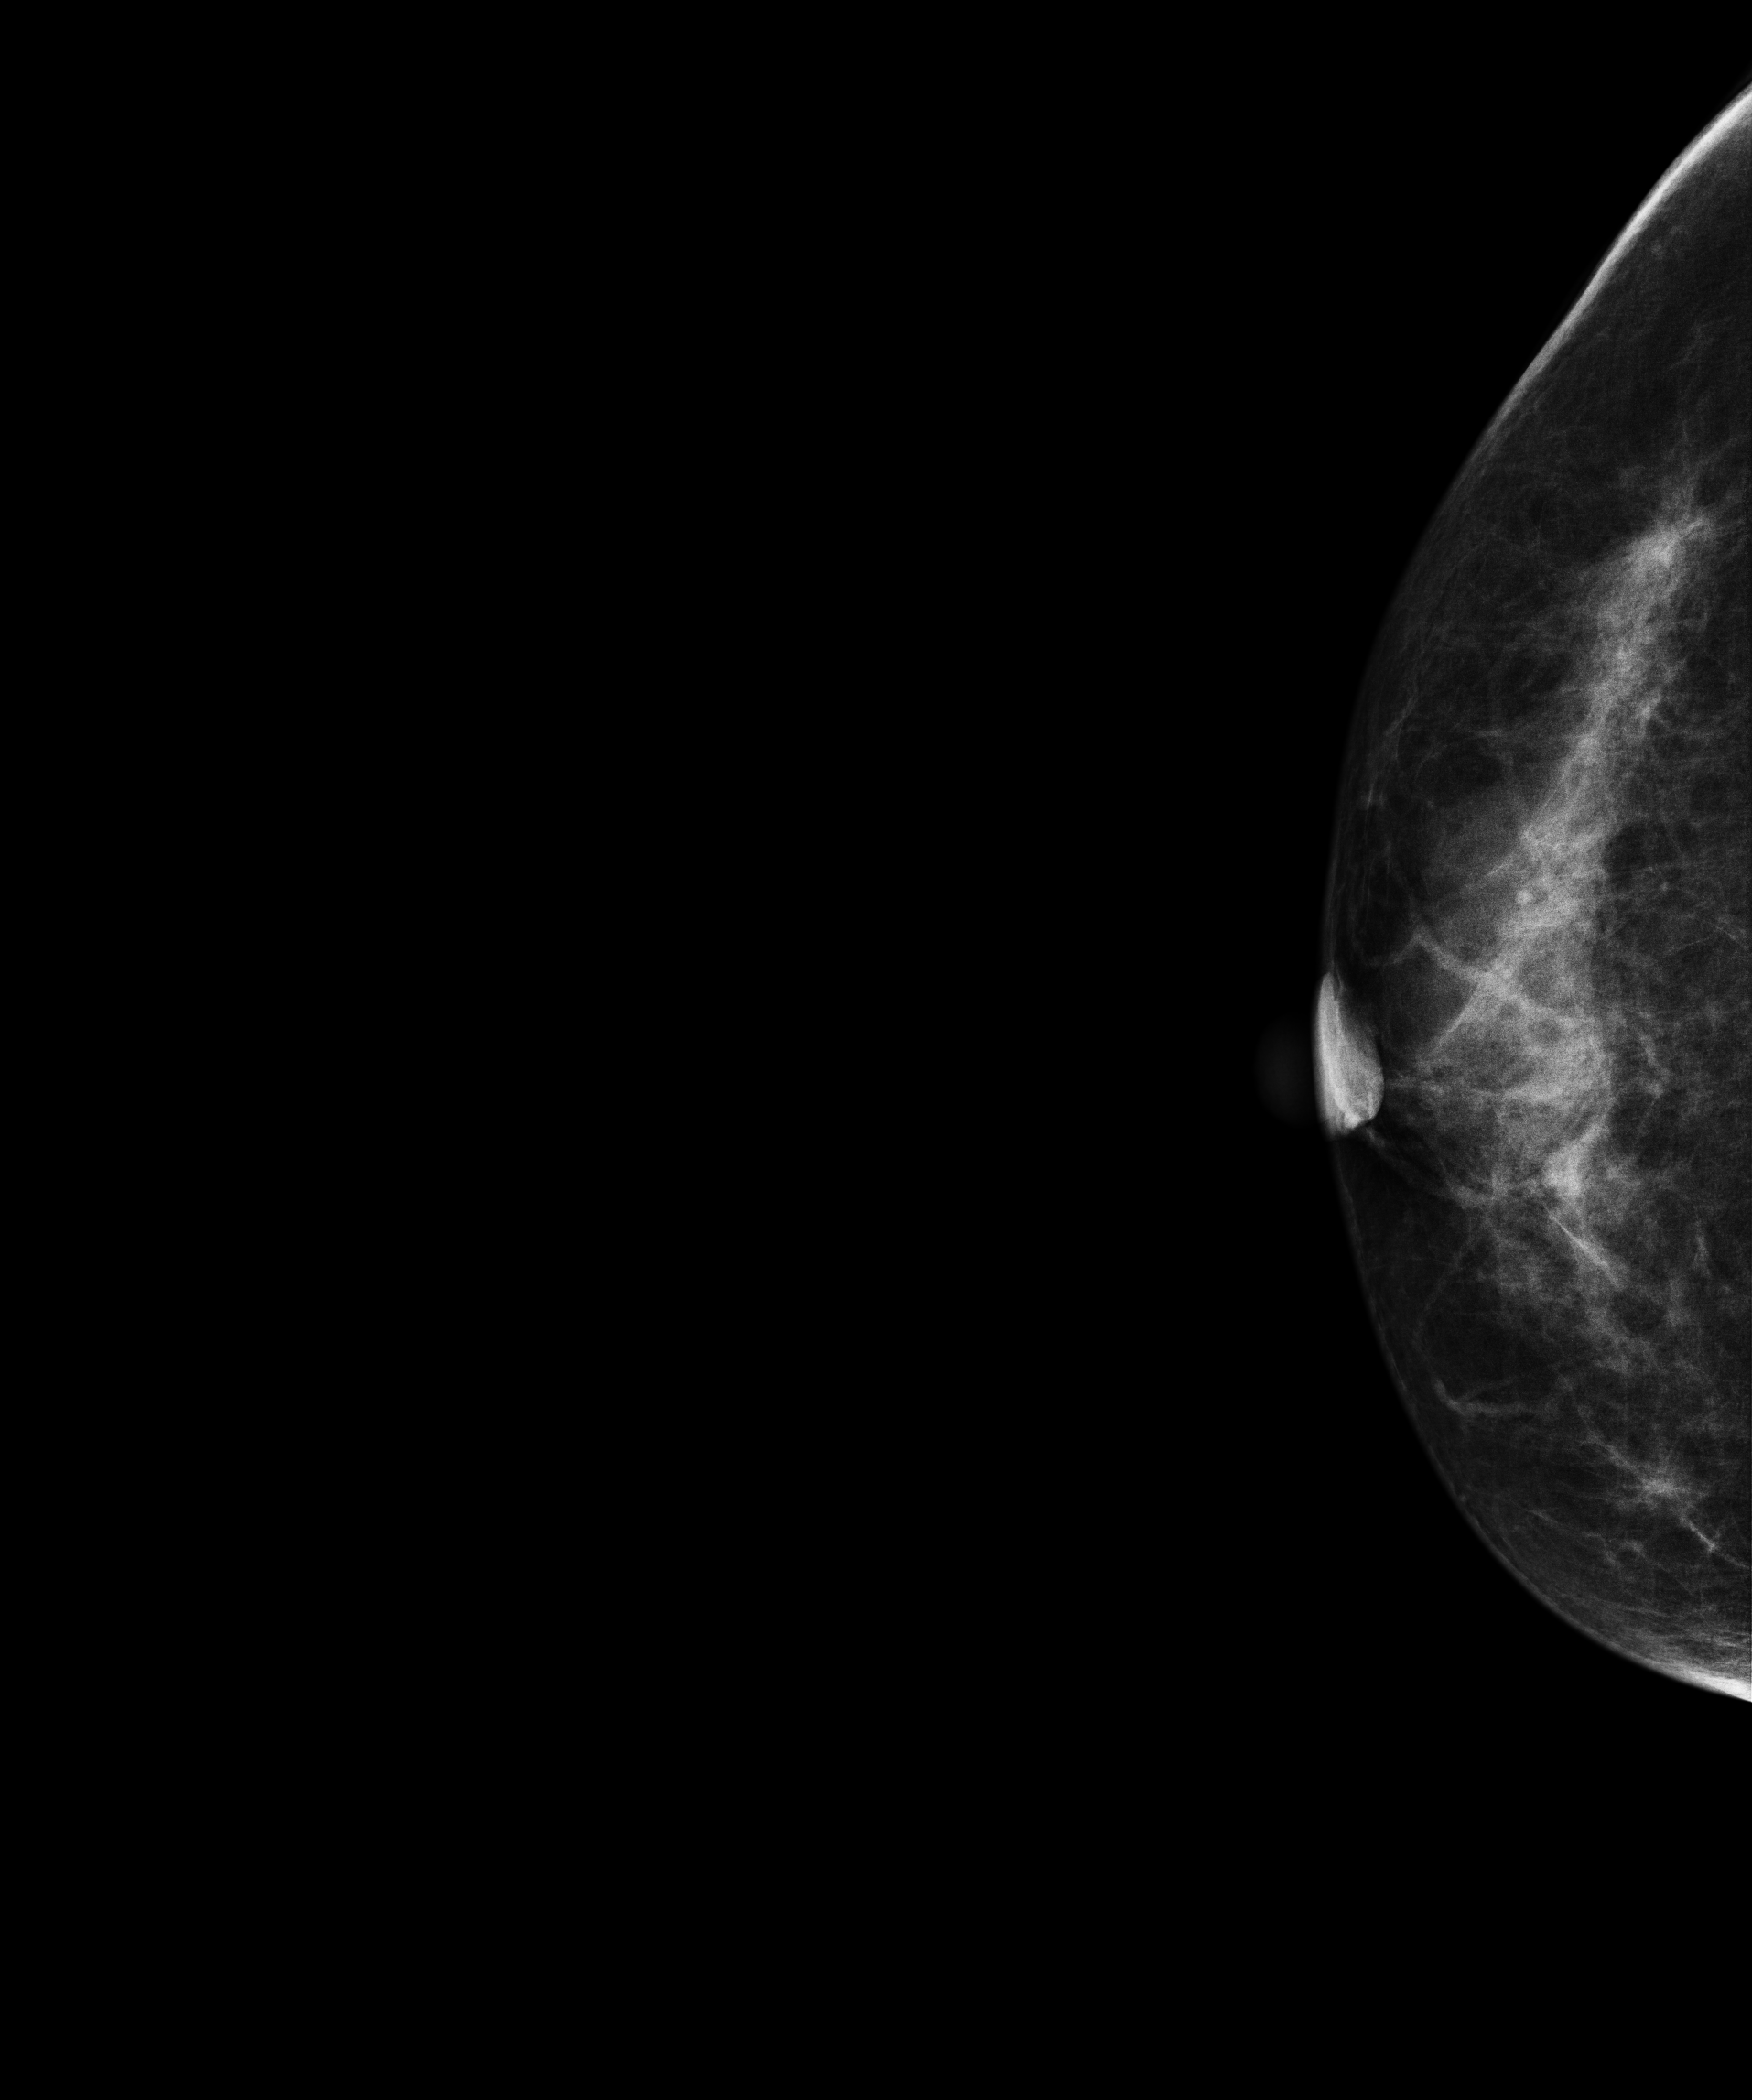
Digital mammography. Right breast, cranio-caudal projection. 41 y/o patient.
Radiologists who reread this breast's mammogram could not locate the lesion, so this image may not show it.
This breast has a mass, histologically confirmed benign.